Mammogram — left CC. 47-year-old patient.
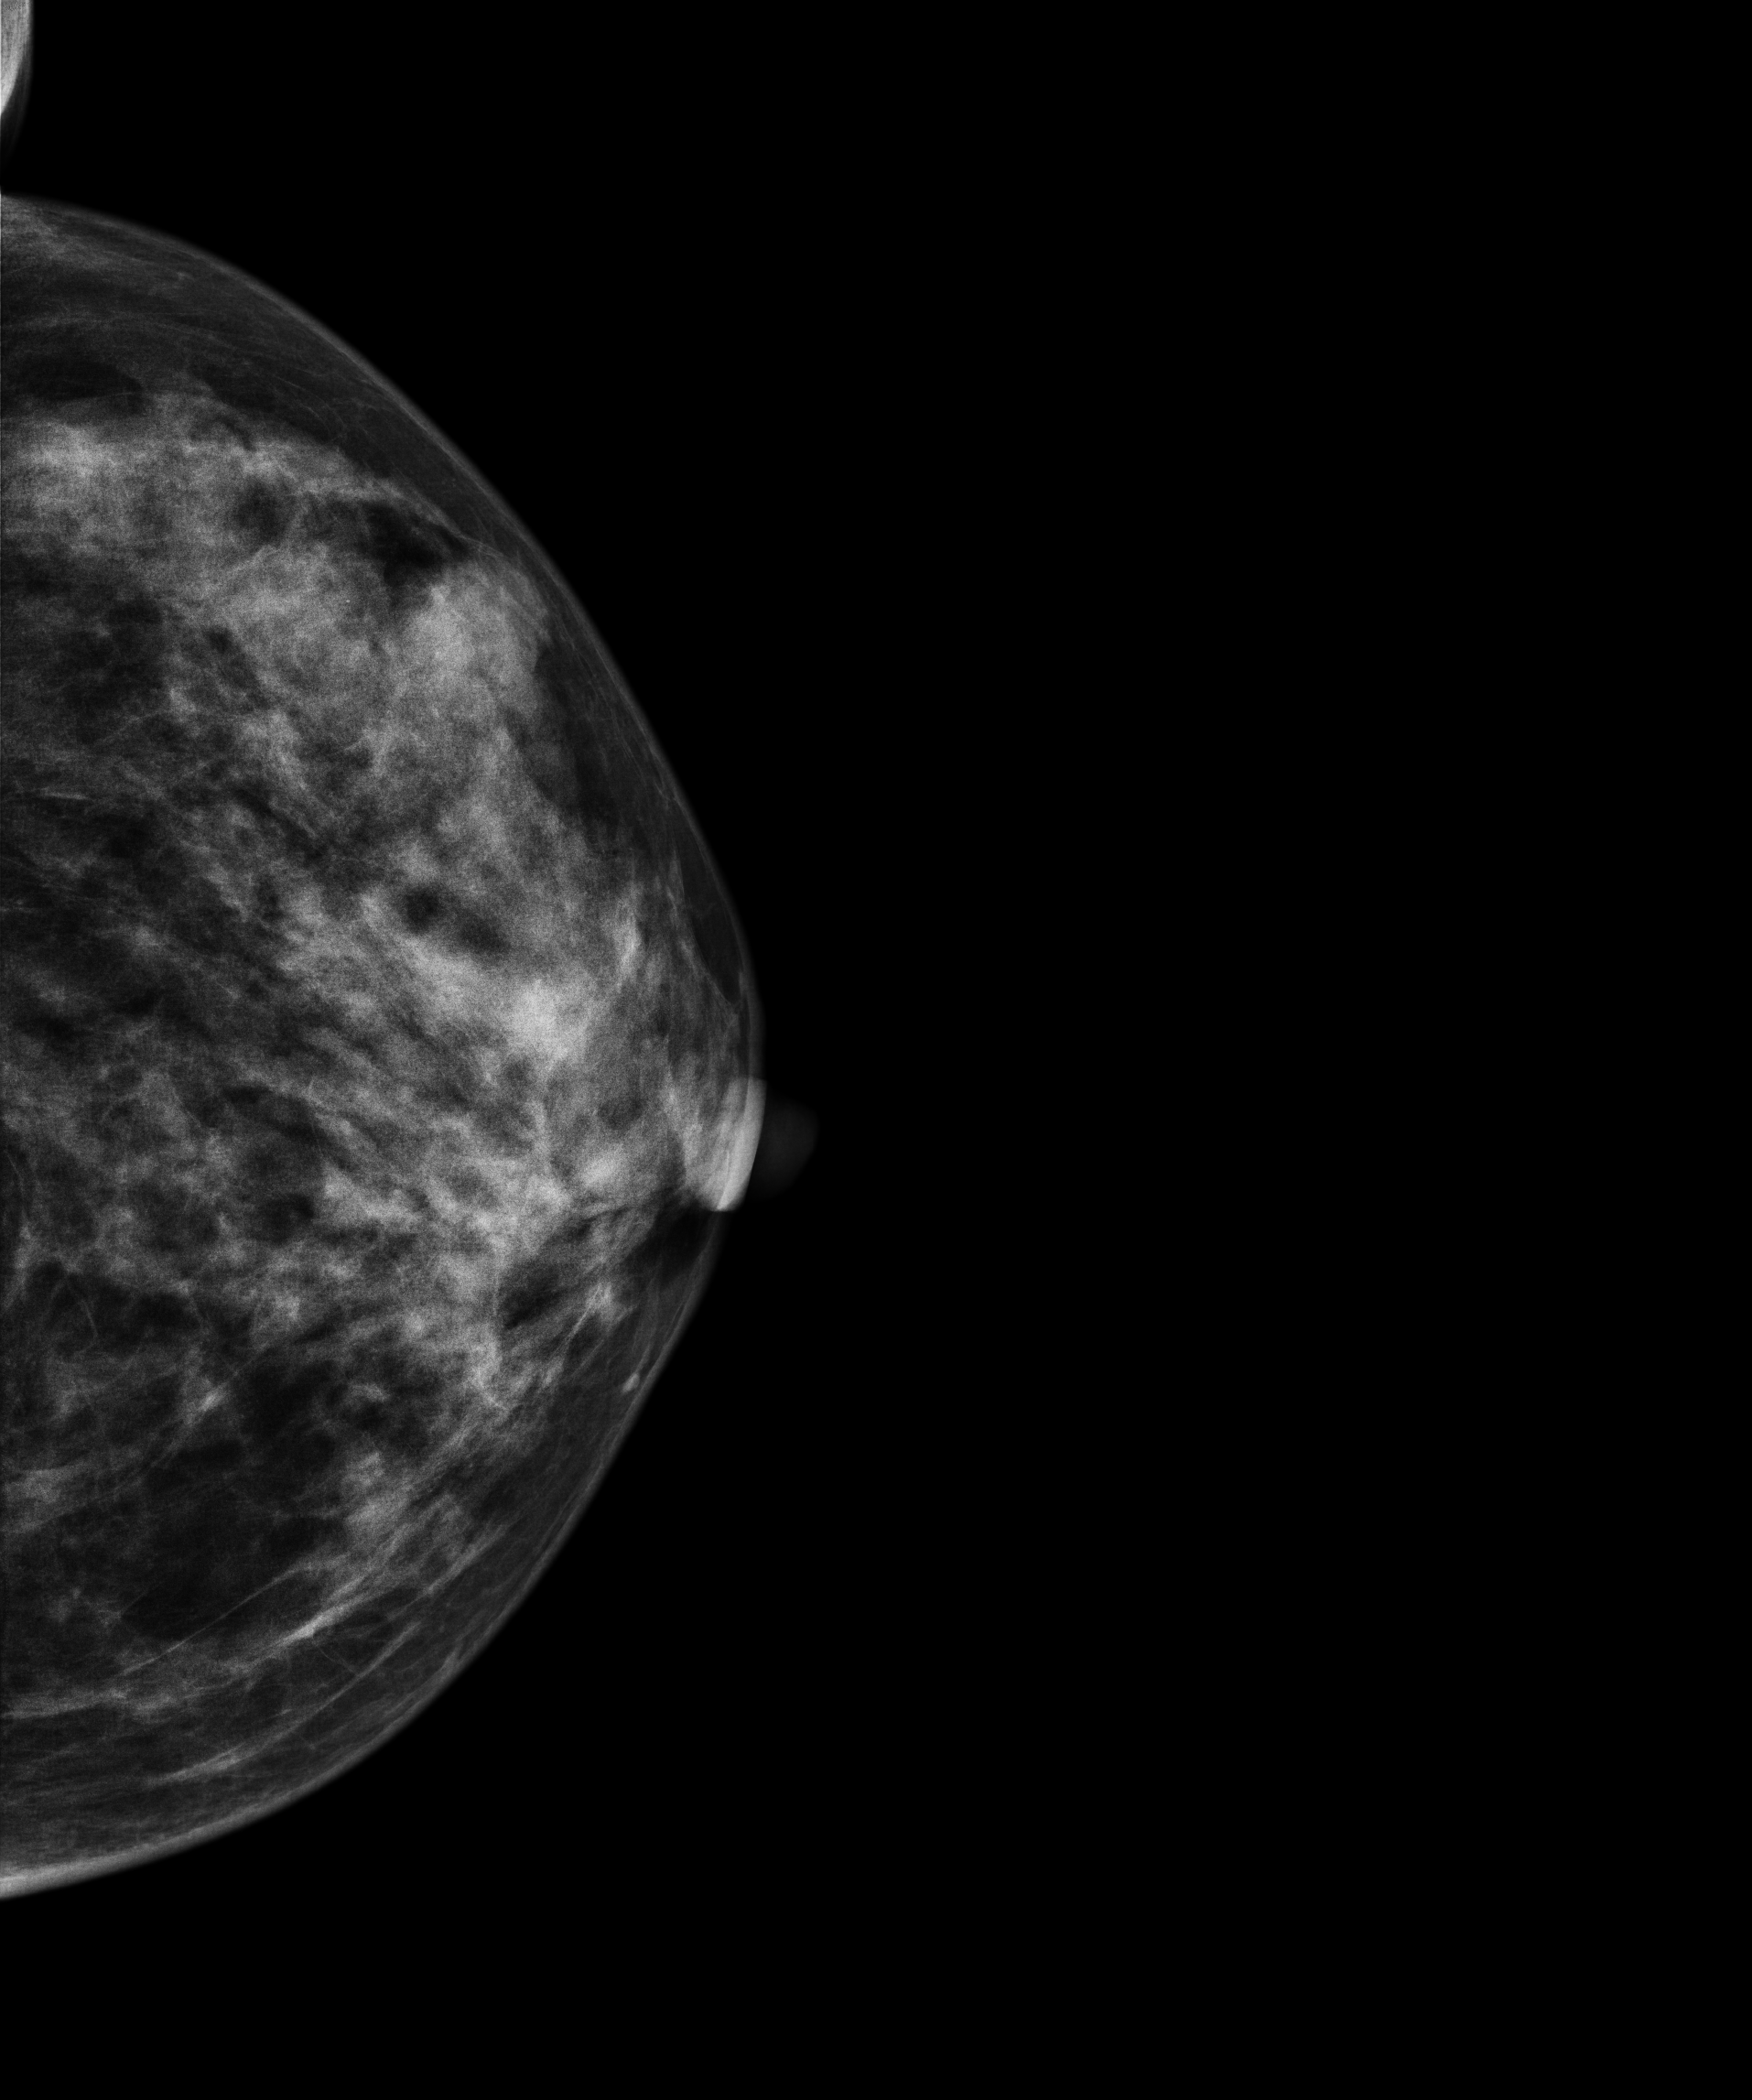
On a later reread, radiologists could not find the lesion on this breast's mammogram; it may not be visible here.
This breast has a mass, biopsy-confirmed benign.